Right-breast mammogram, medio-lateral oblique. Patient age 74.
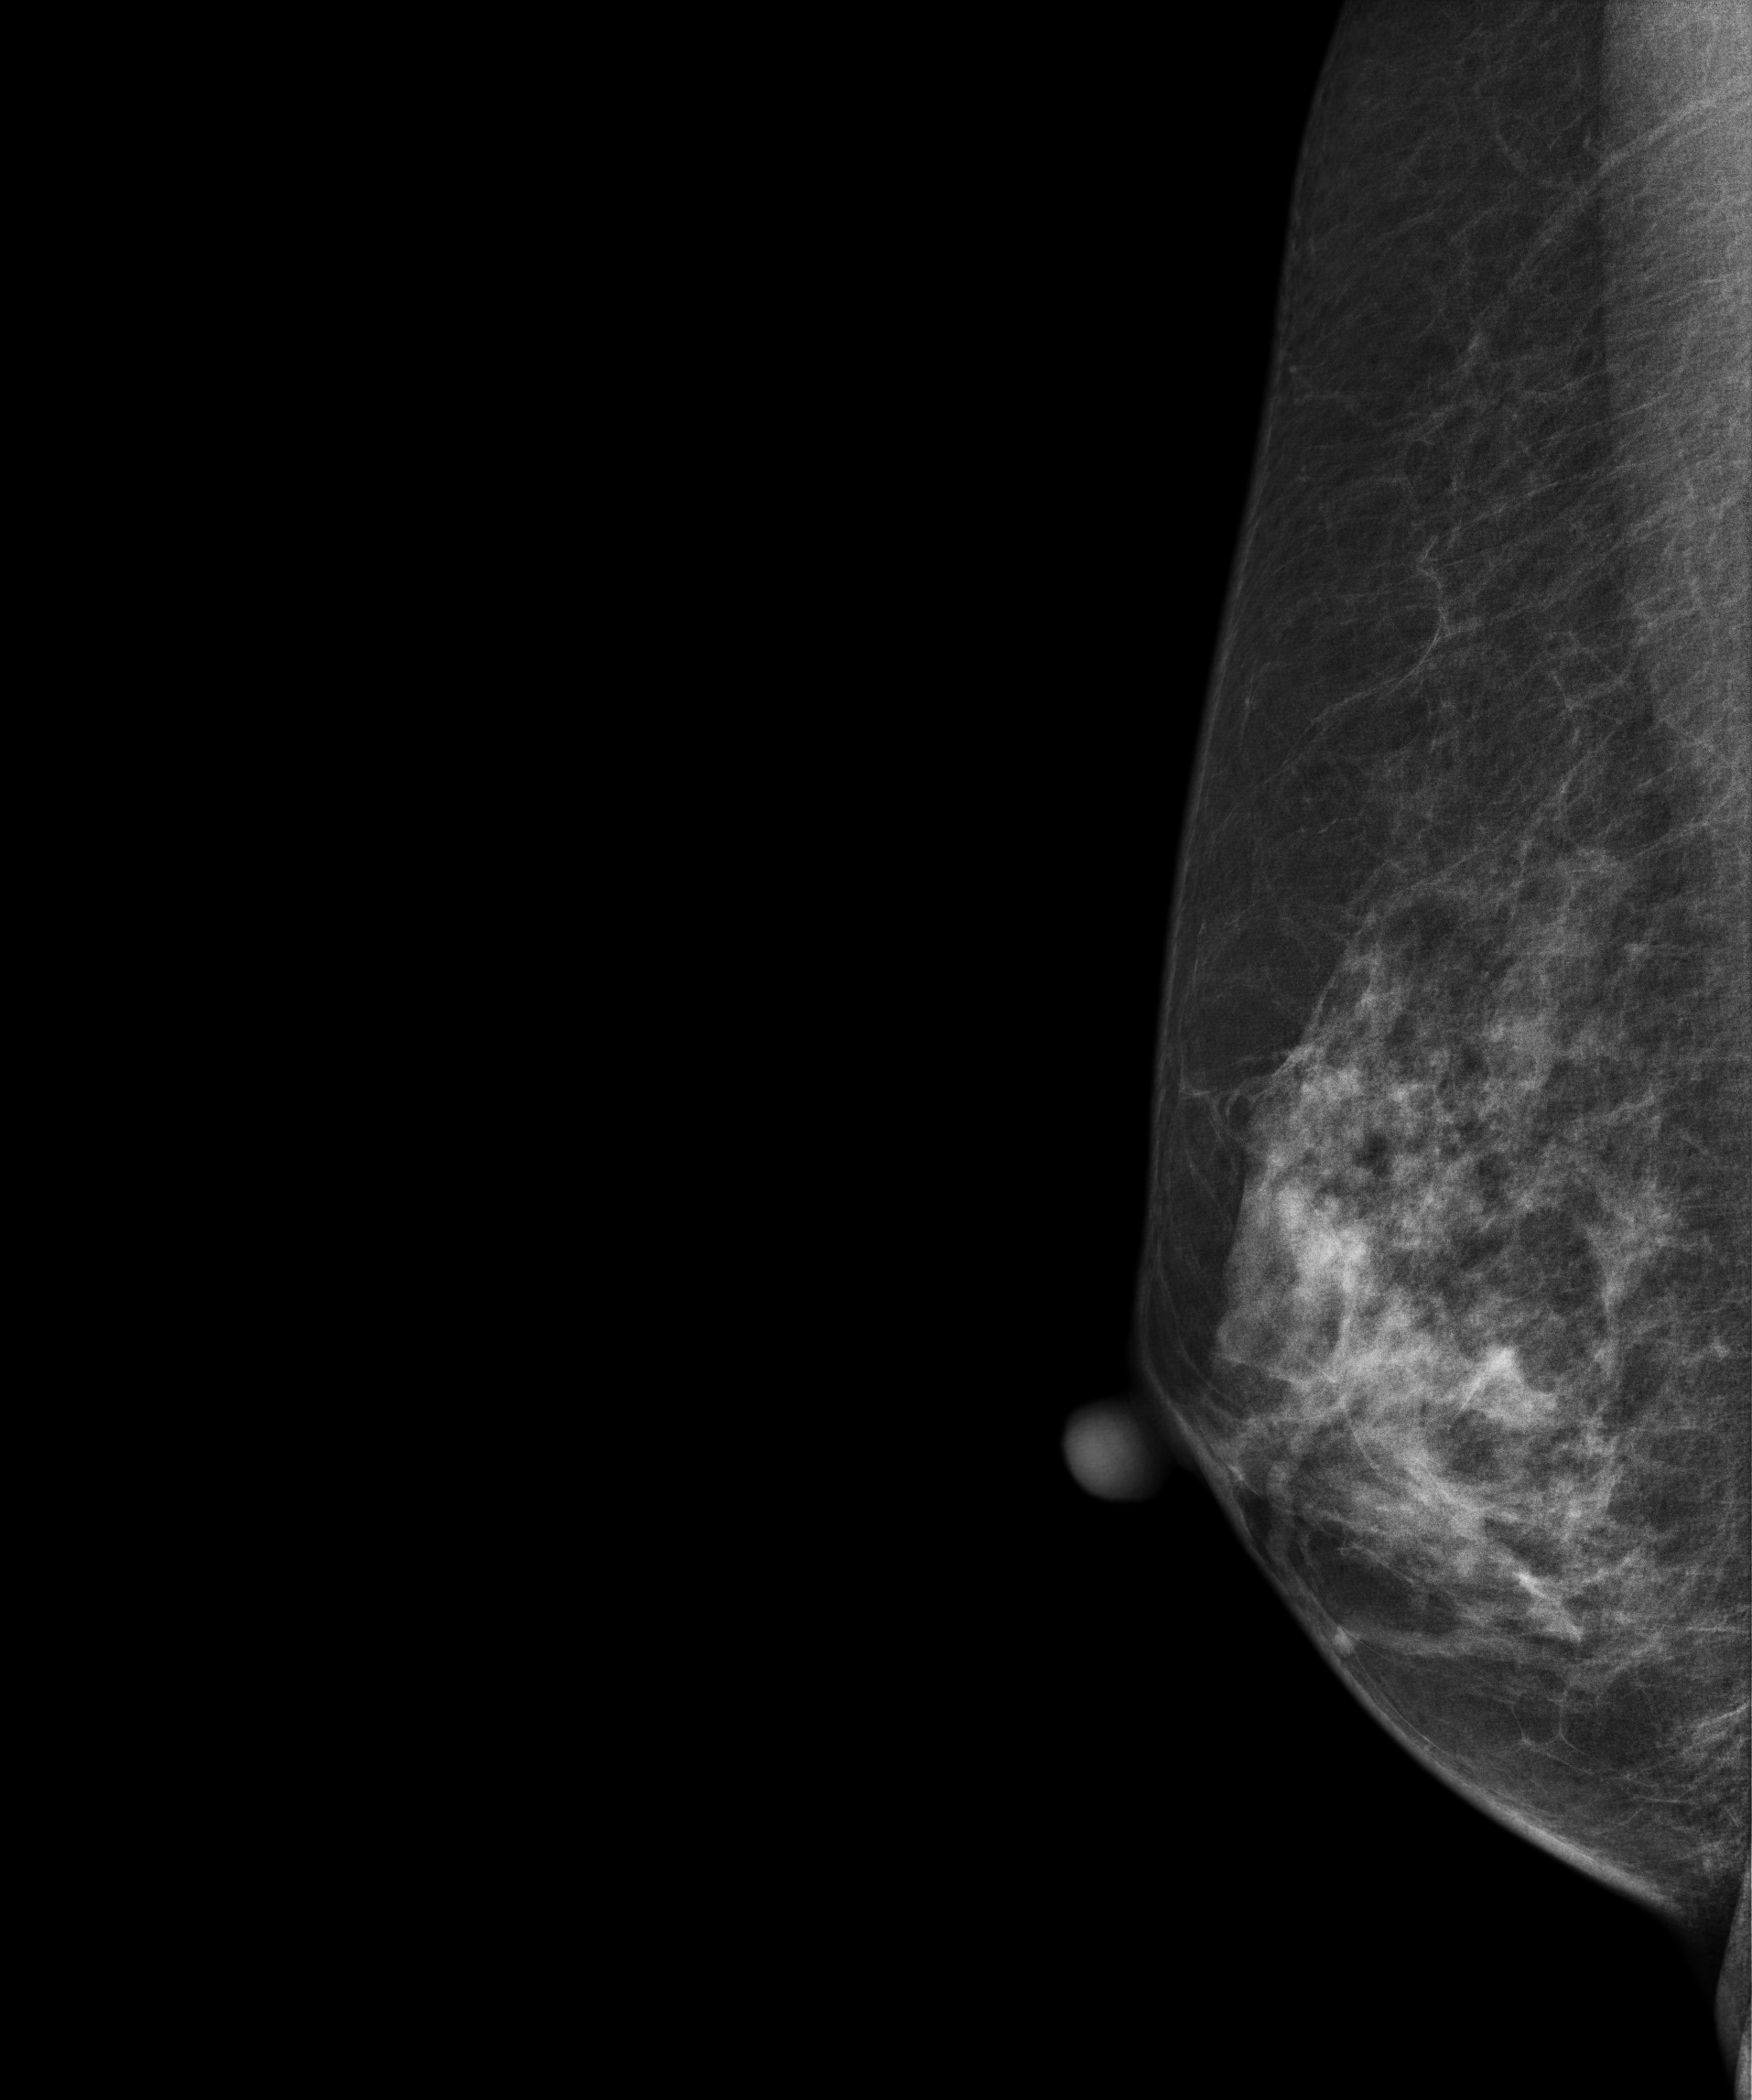
Contralateral breast — no documented abnormality on this side.